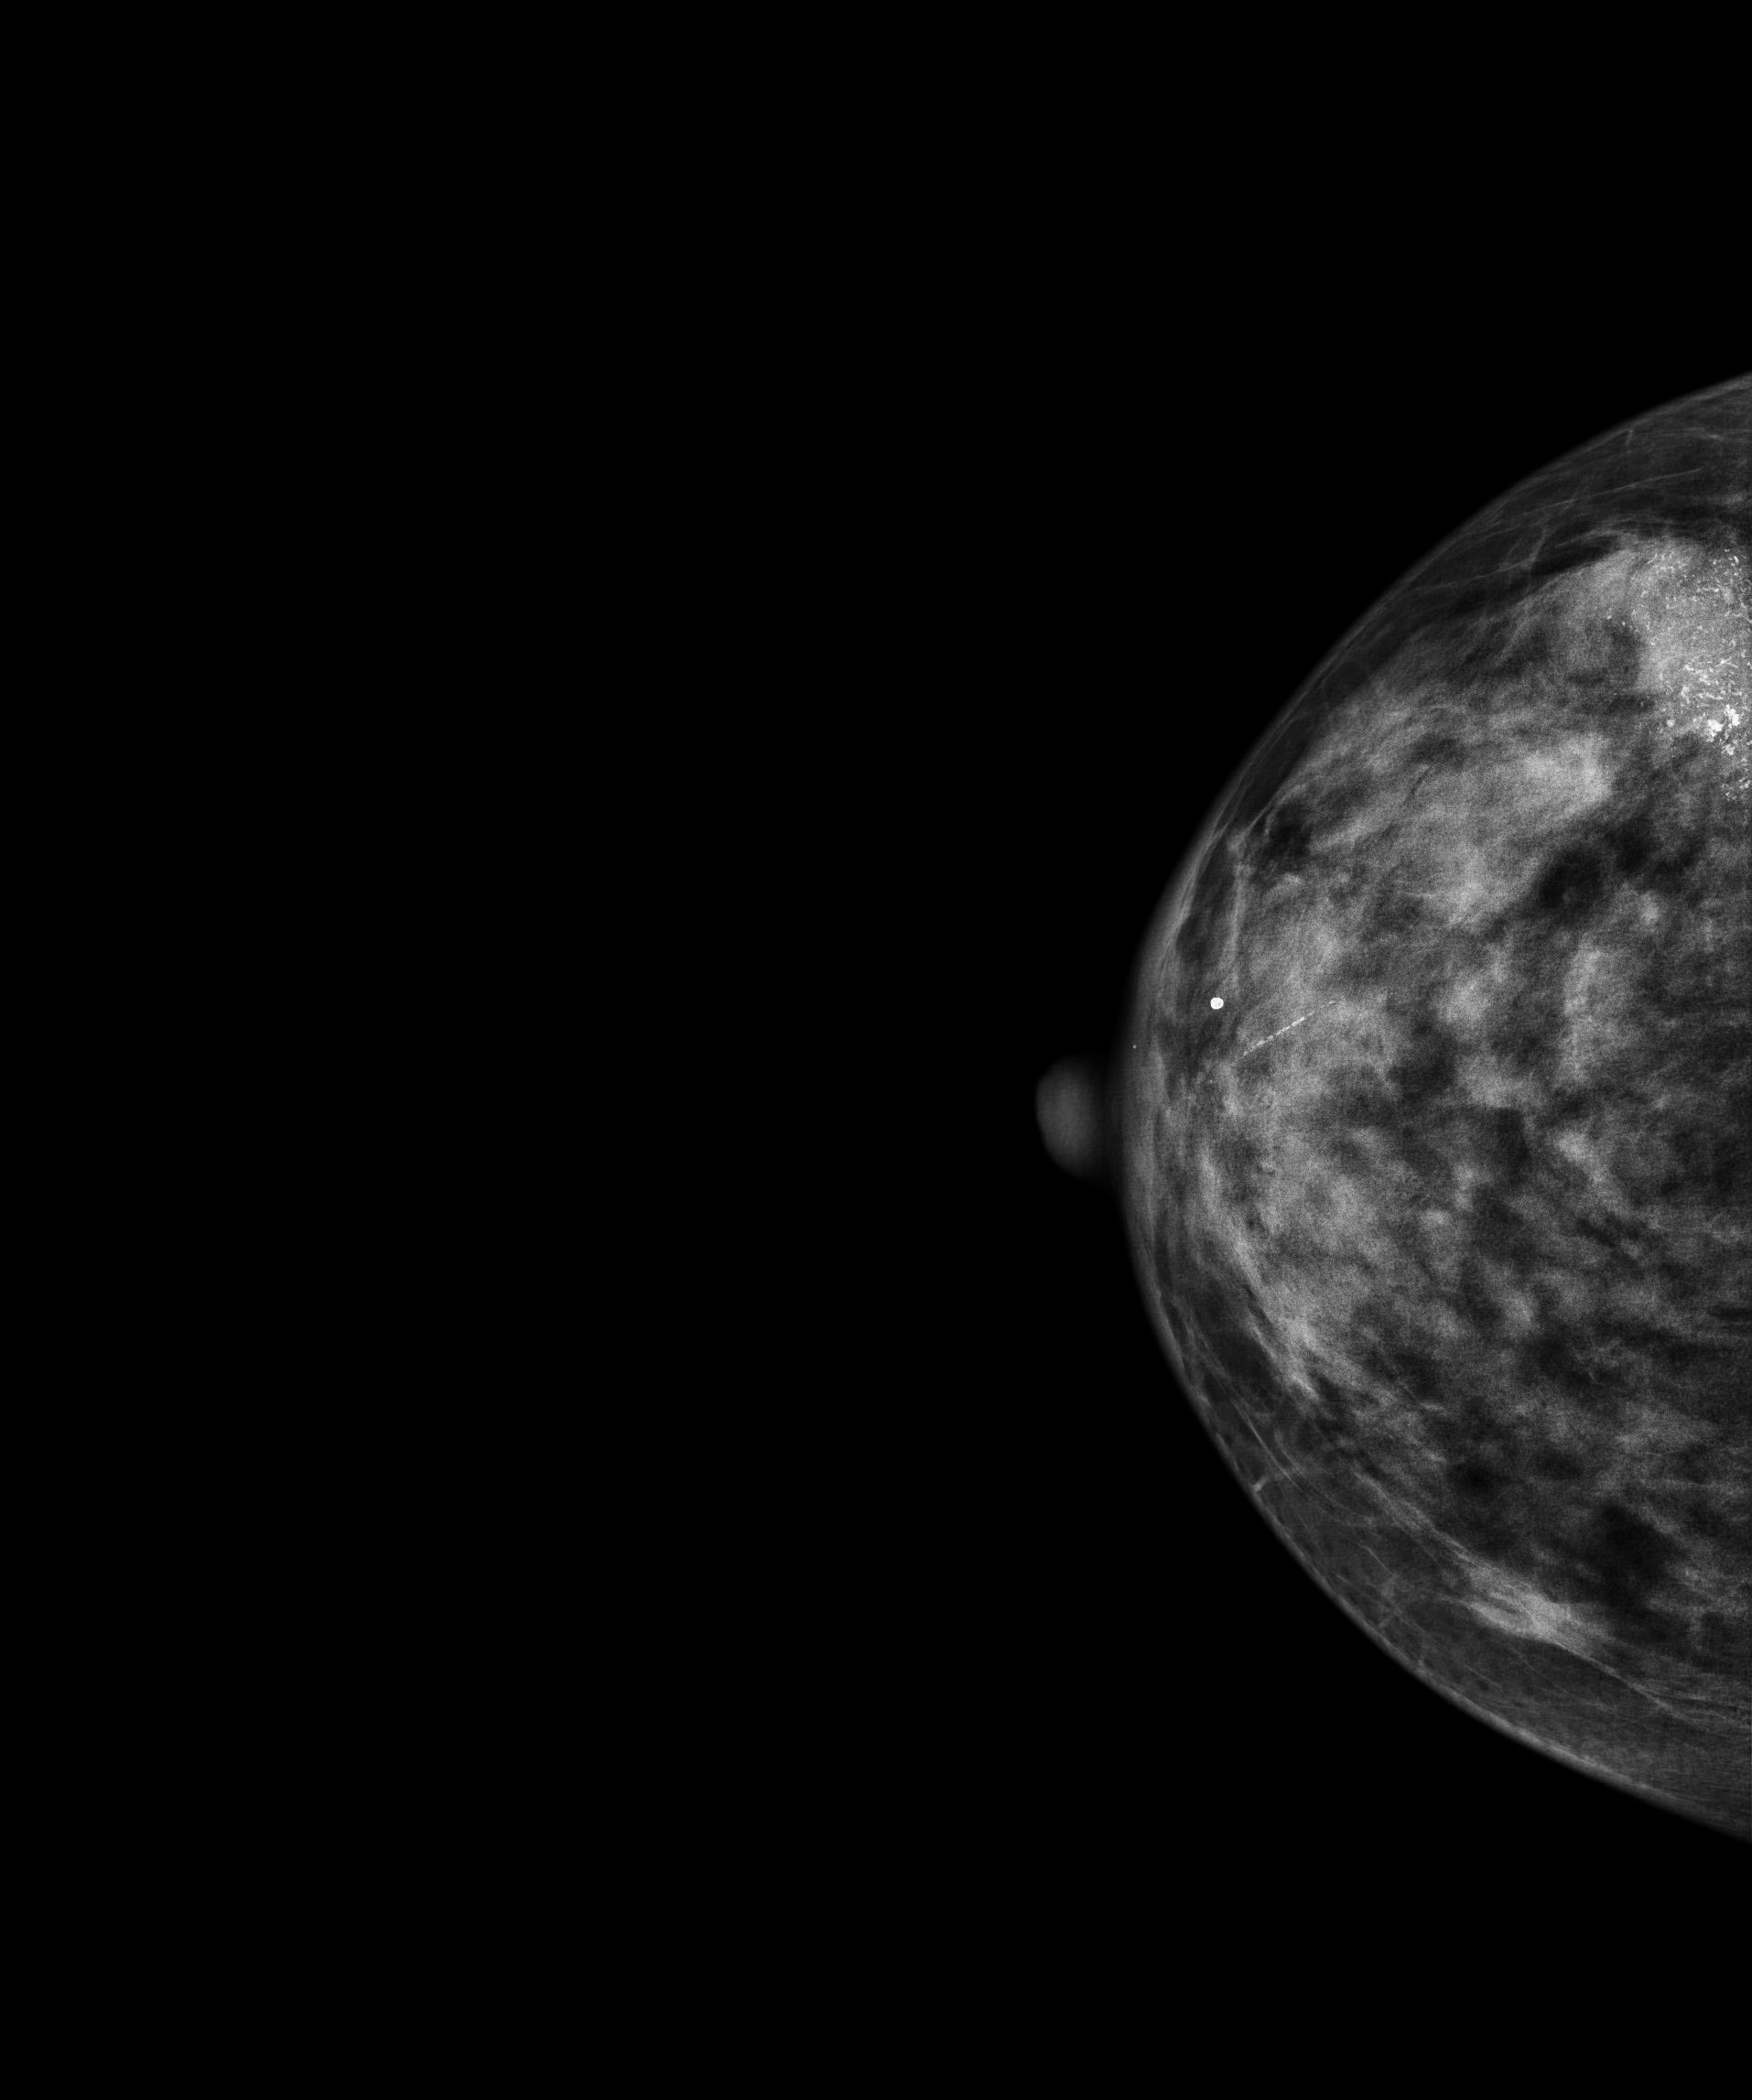
Cranio-caudal mammogram of the right breast. 53 y/o patient.
This breast has a mass and calcifications, pathology-confirmed malignant. Molecular subtype: luminal A.